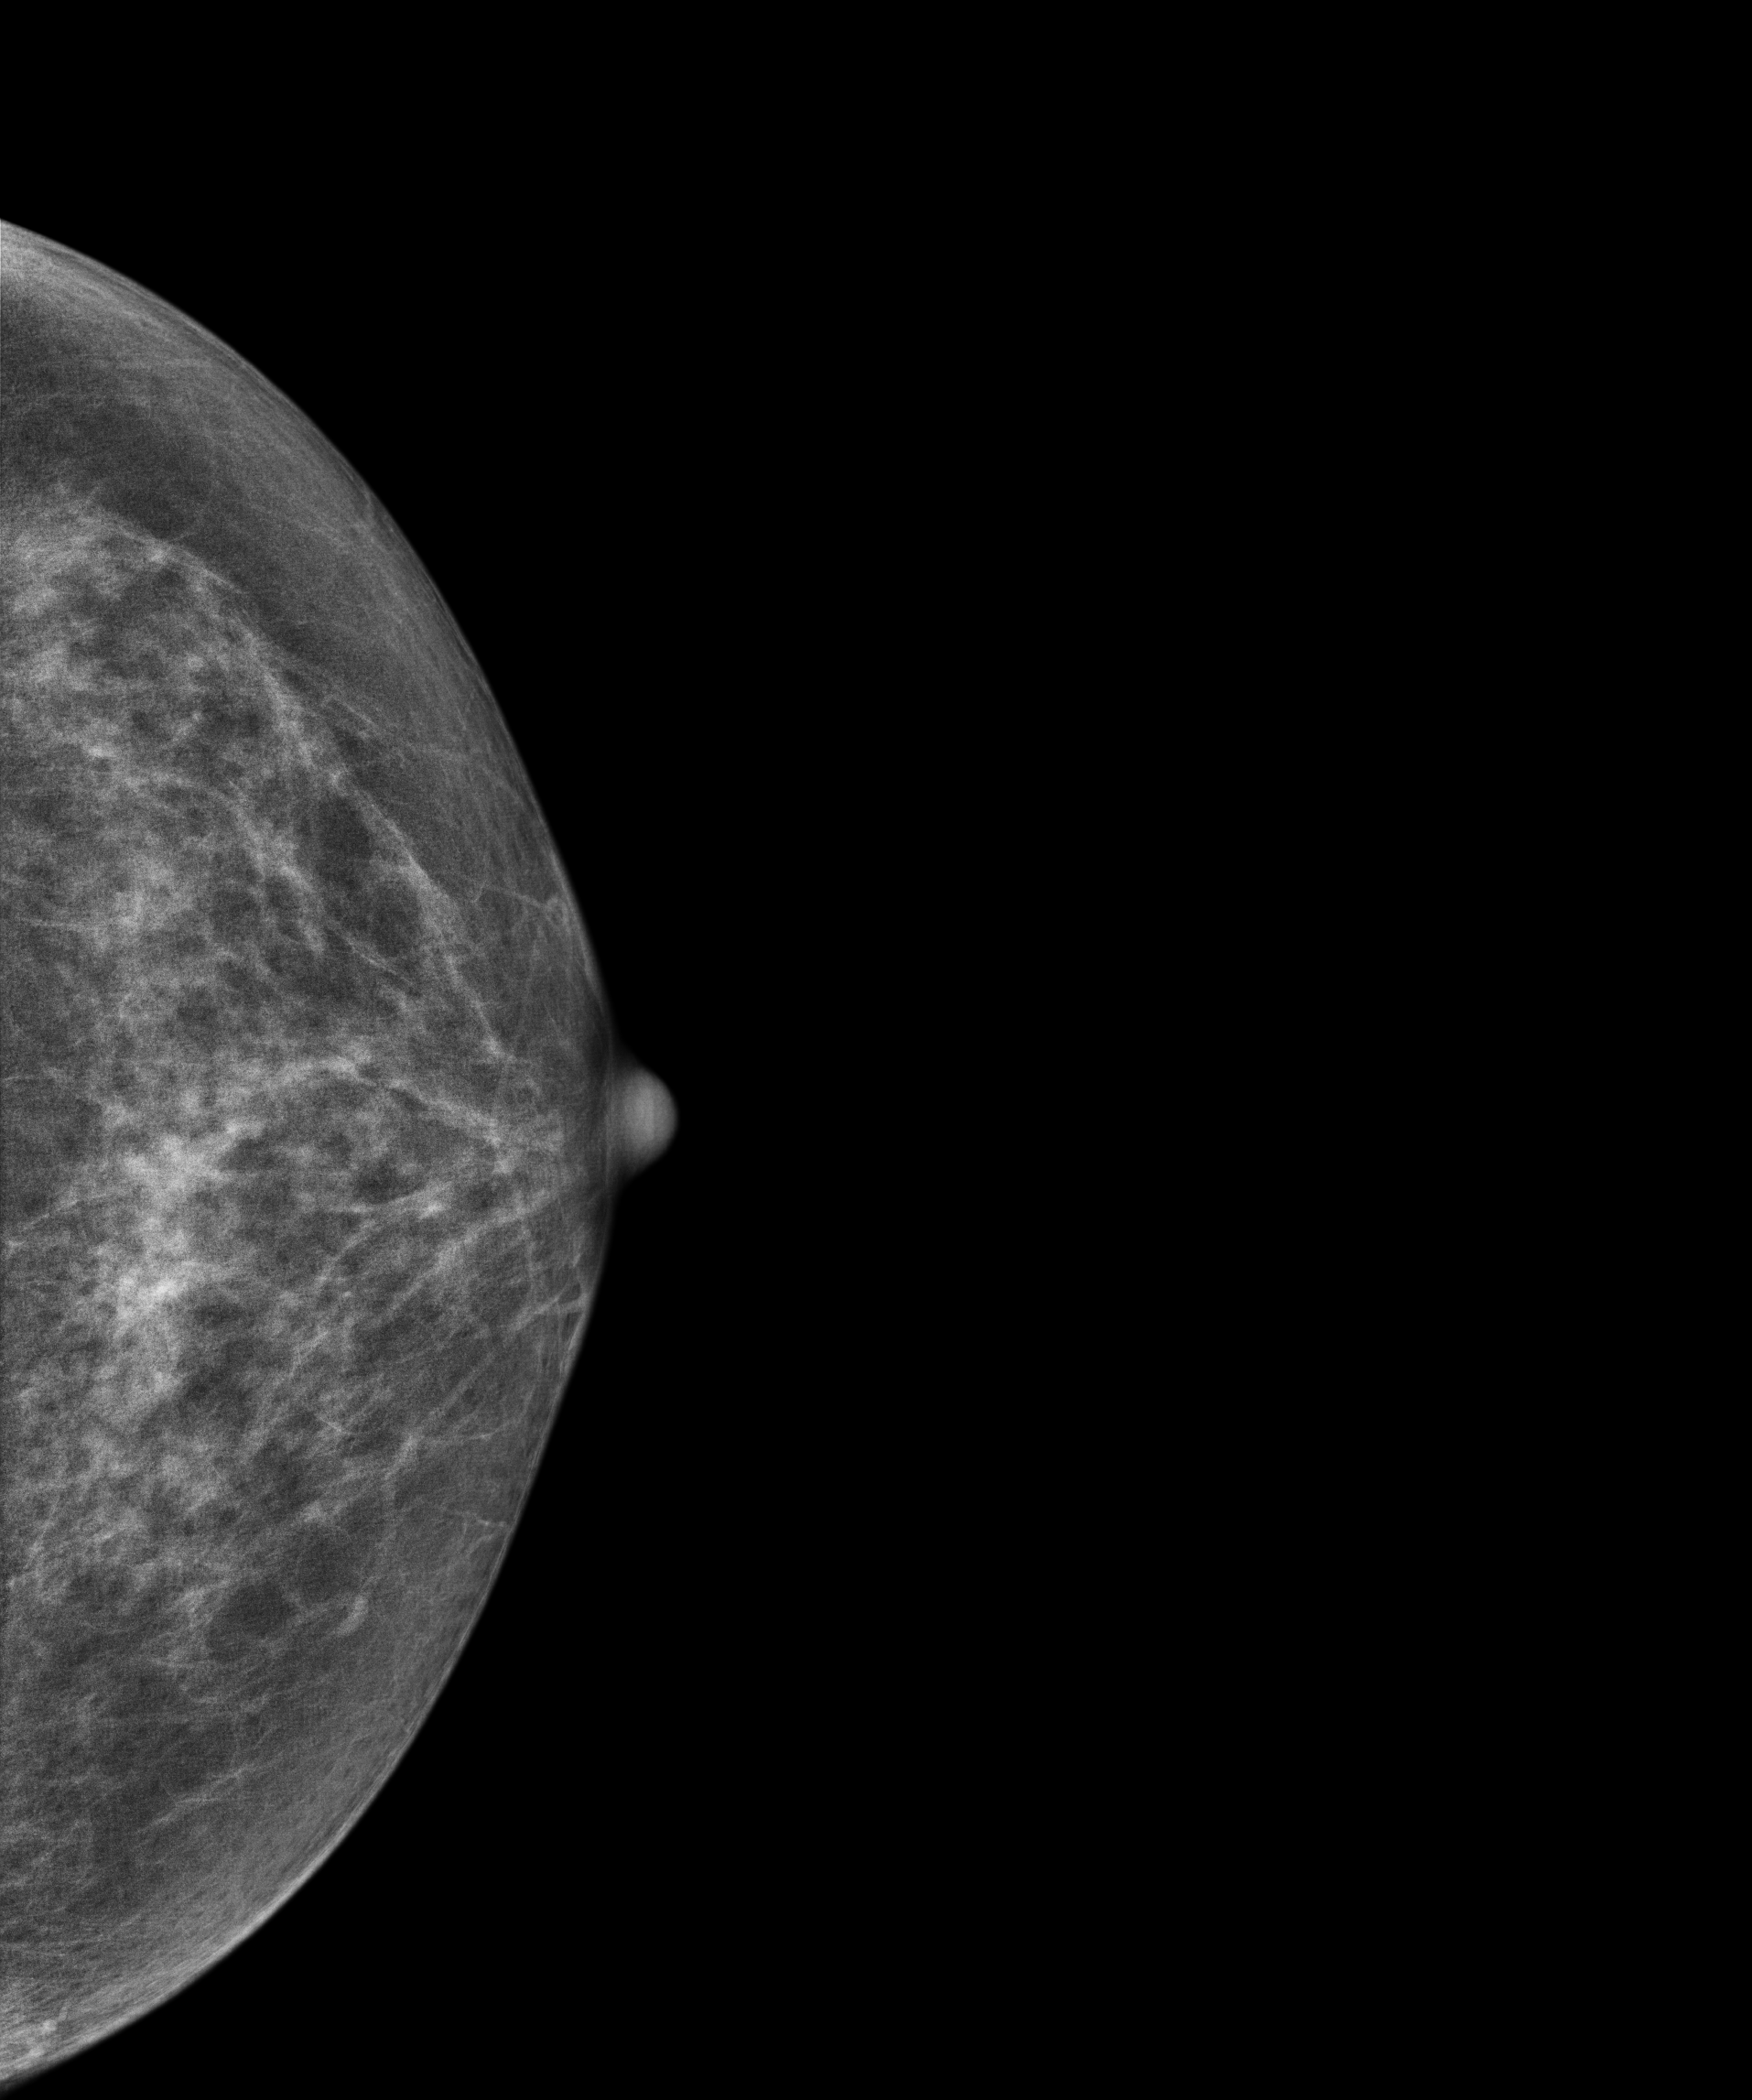
Digital mammography. Left breast, cranio-caudal projection. 61 y/o patient.
Contralateral breast — no documented abnormality on this side.